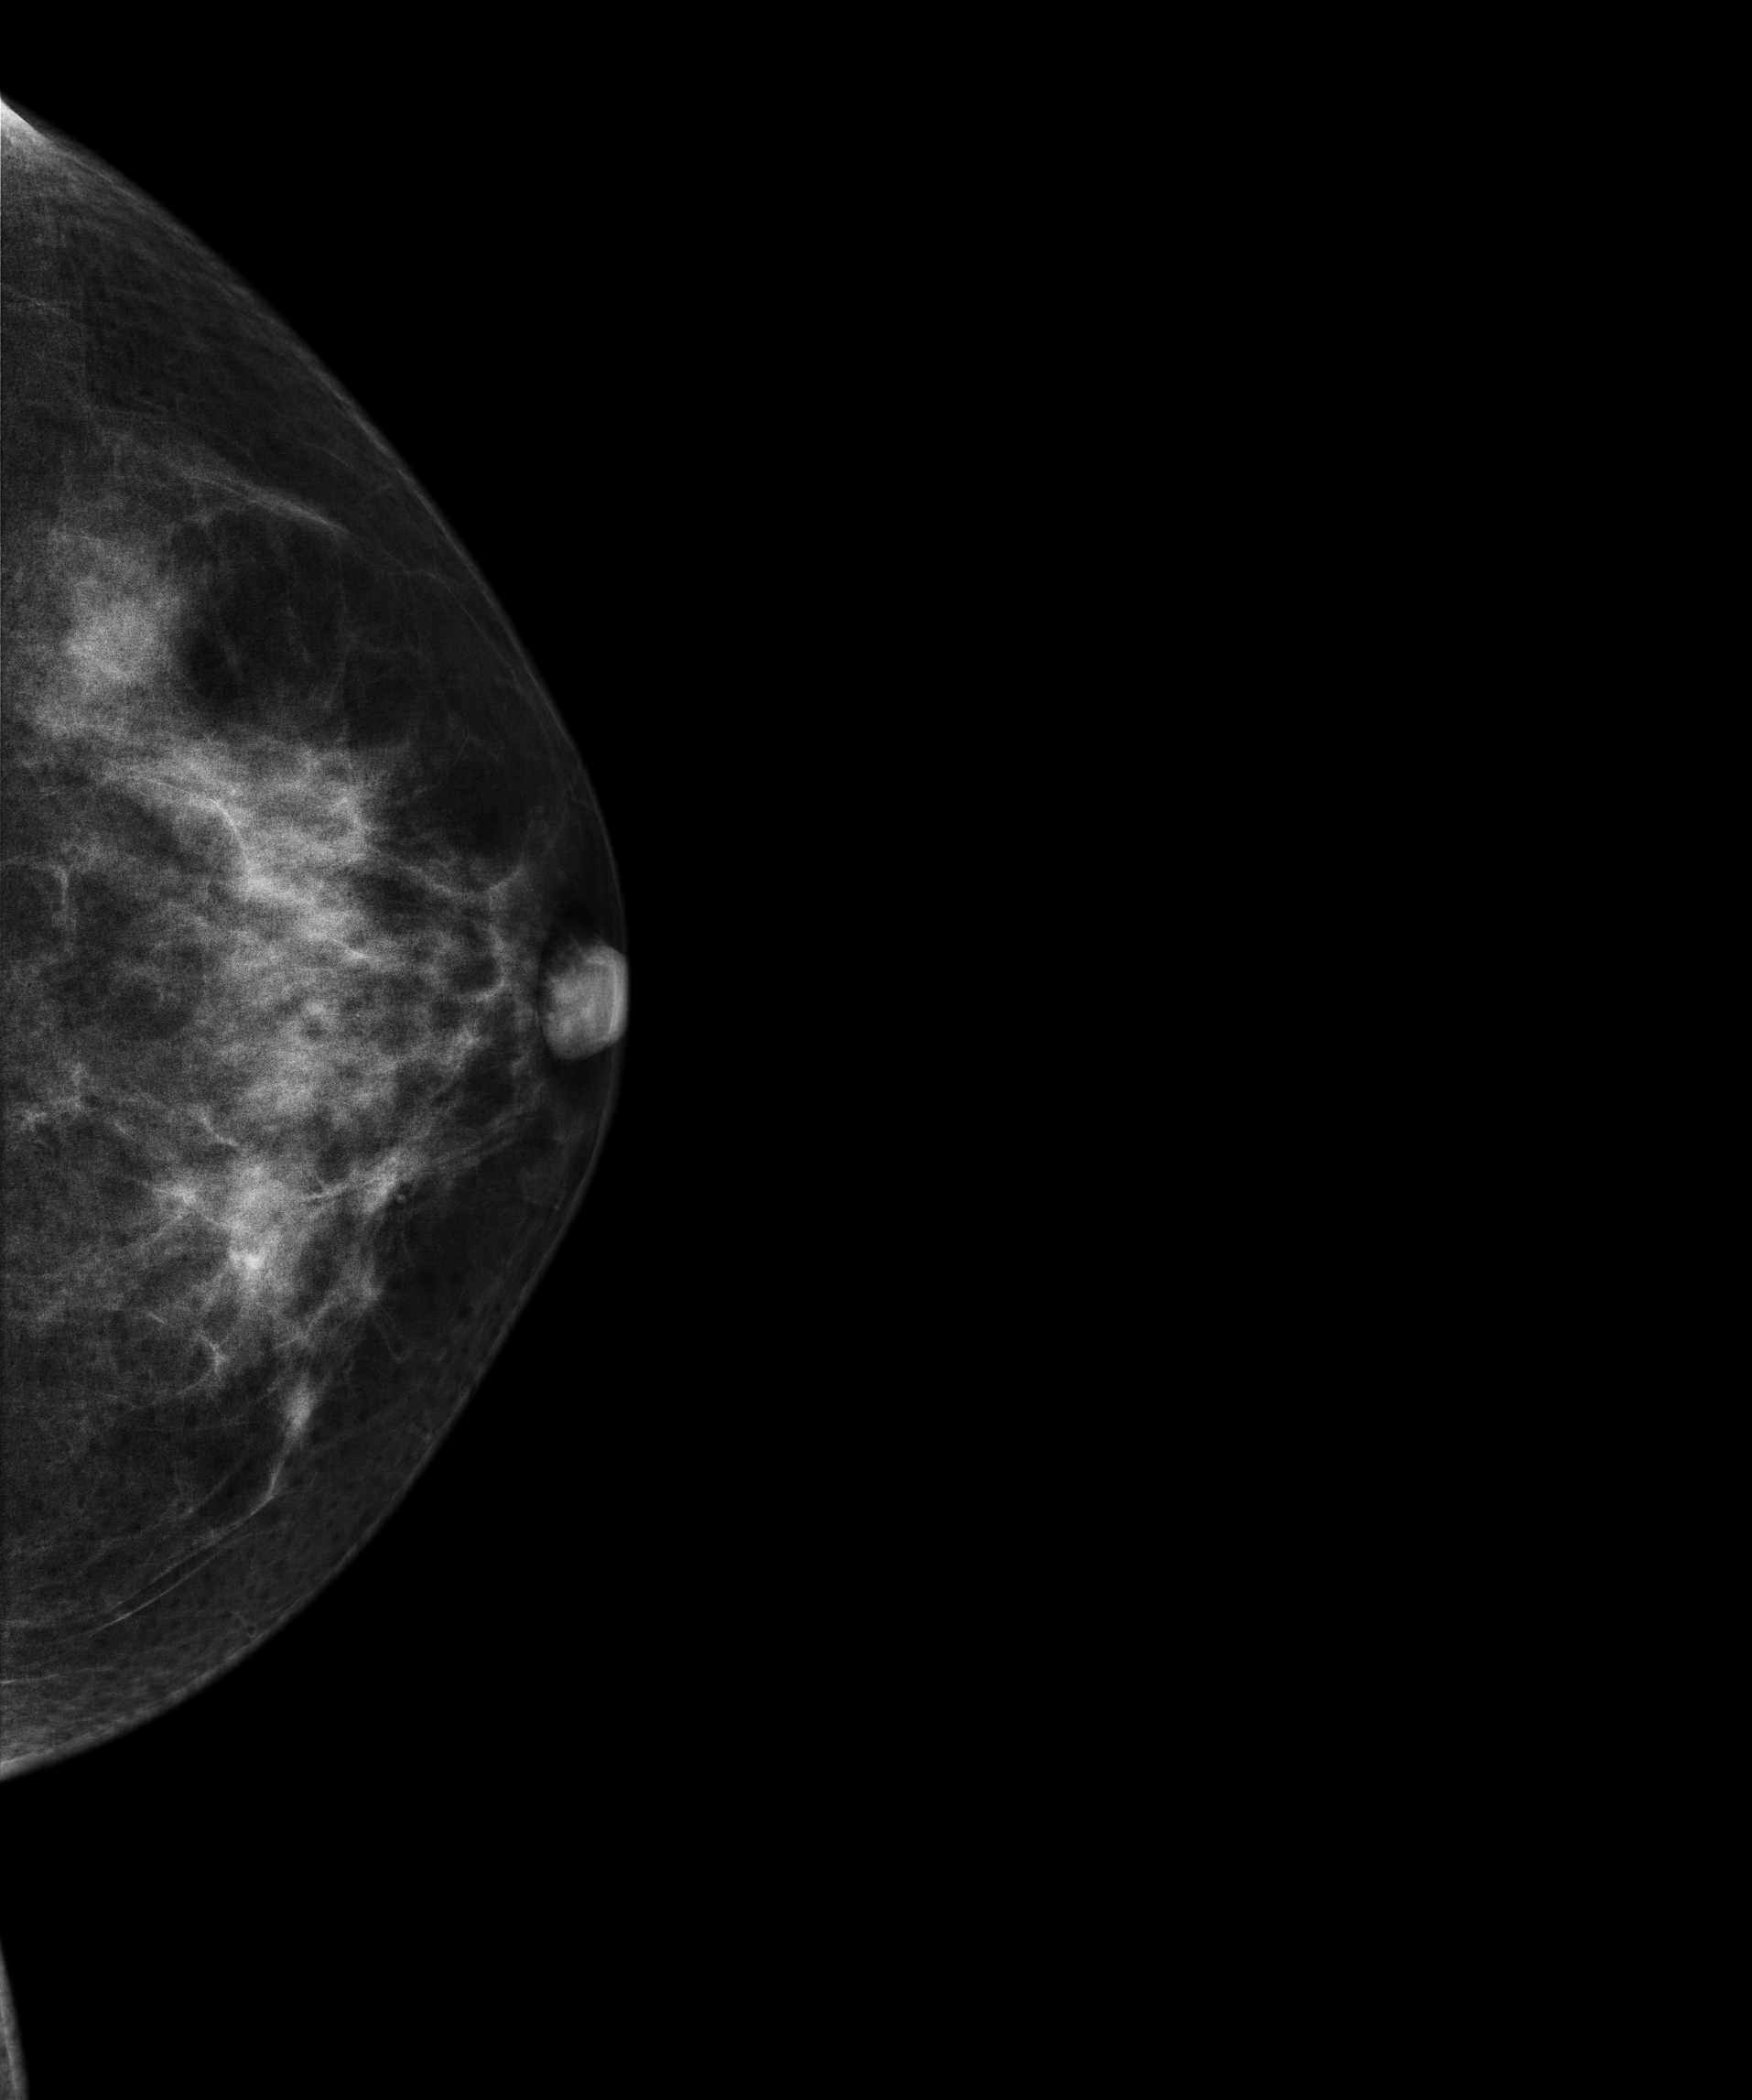
Cranio-caudal mammogram of the left breast. 43 y/o patient.
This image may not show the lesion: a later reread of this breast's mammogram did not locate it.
This breast has a mass, pathology-confirmed benign.